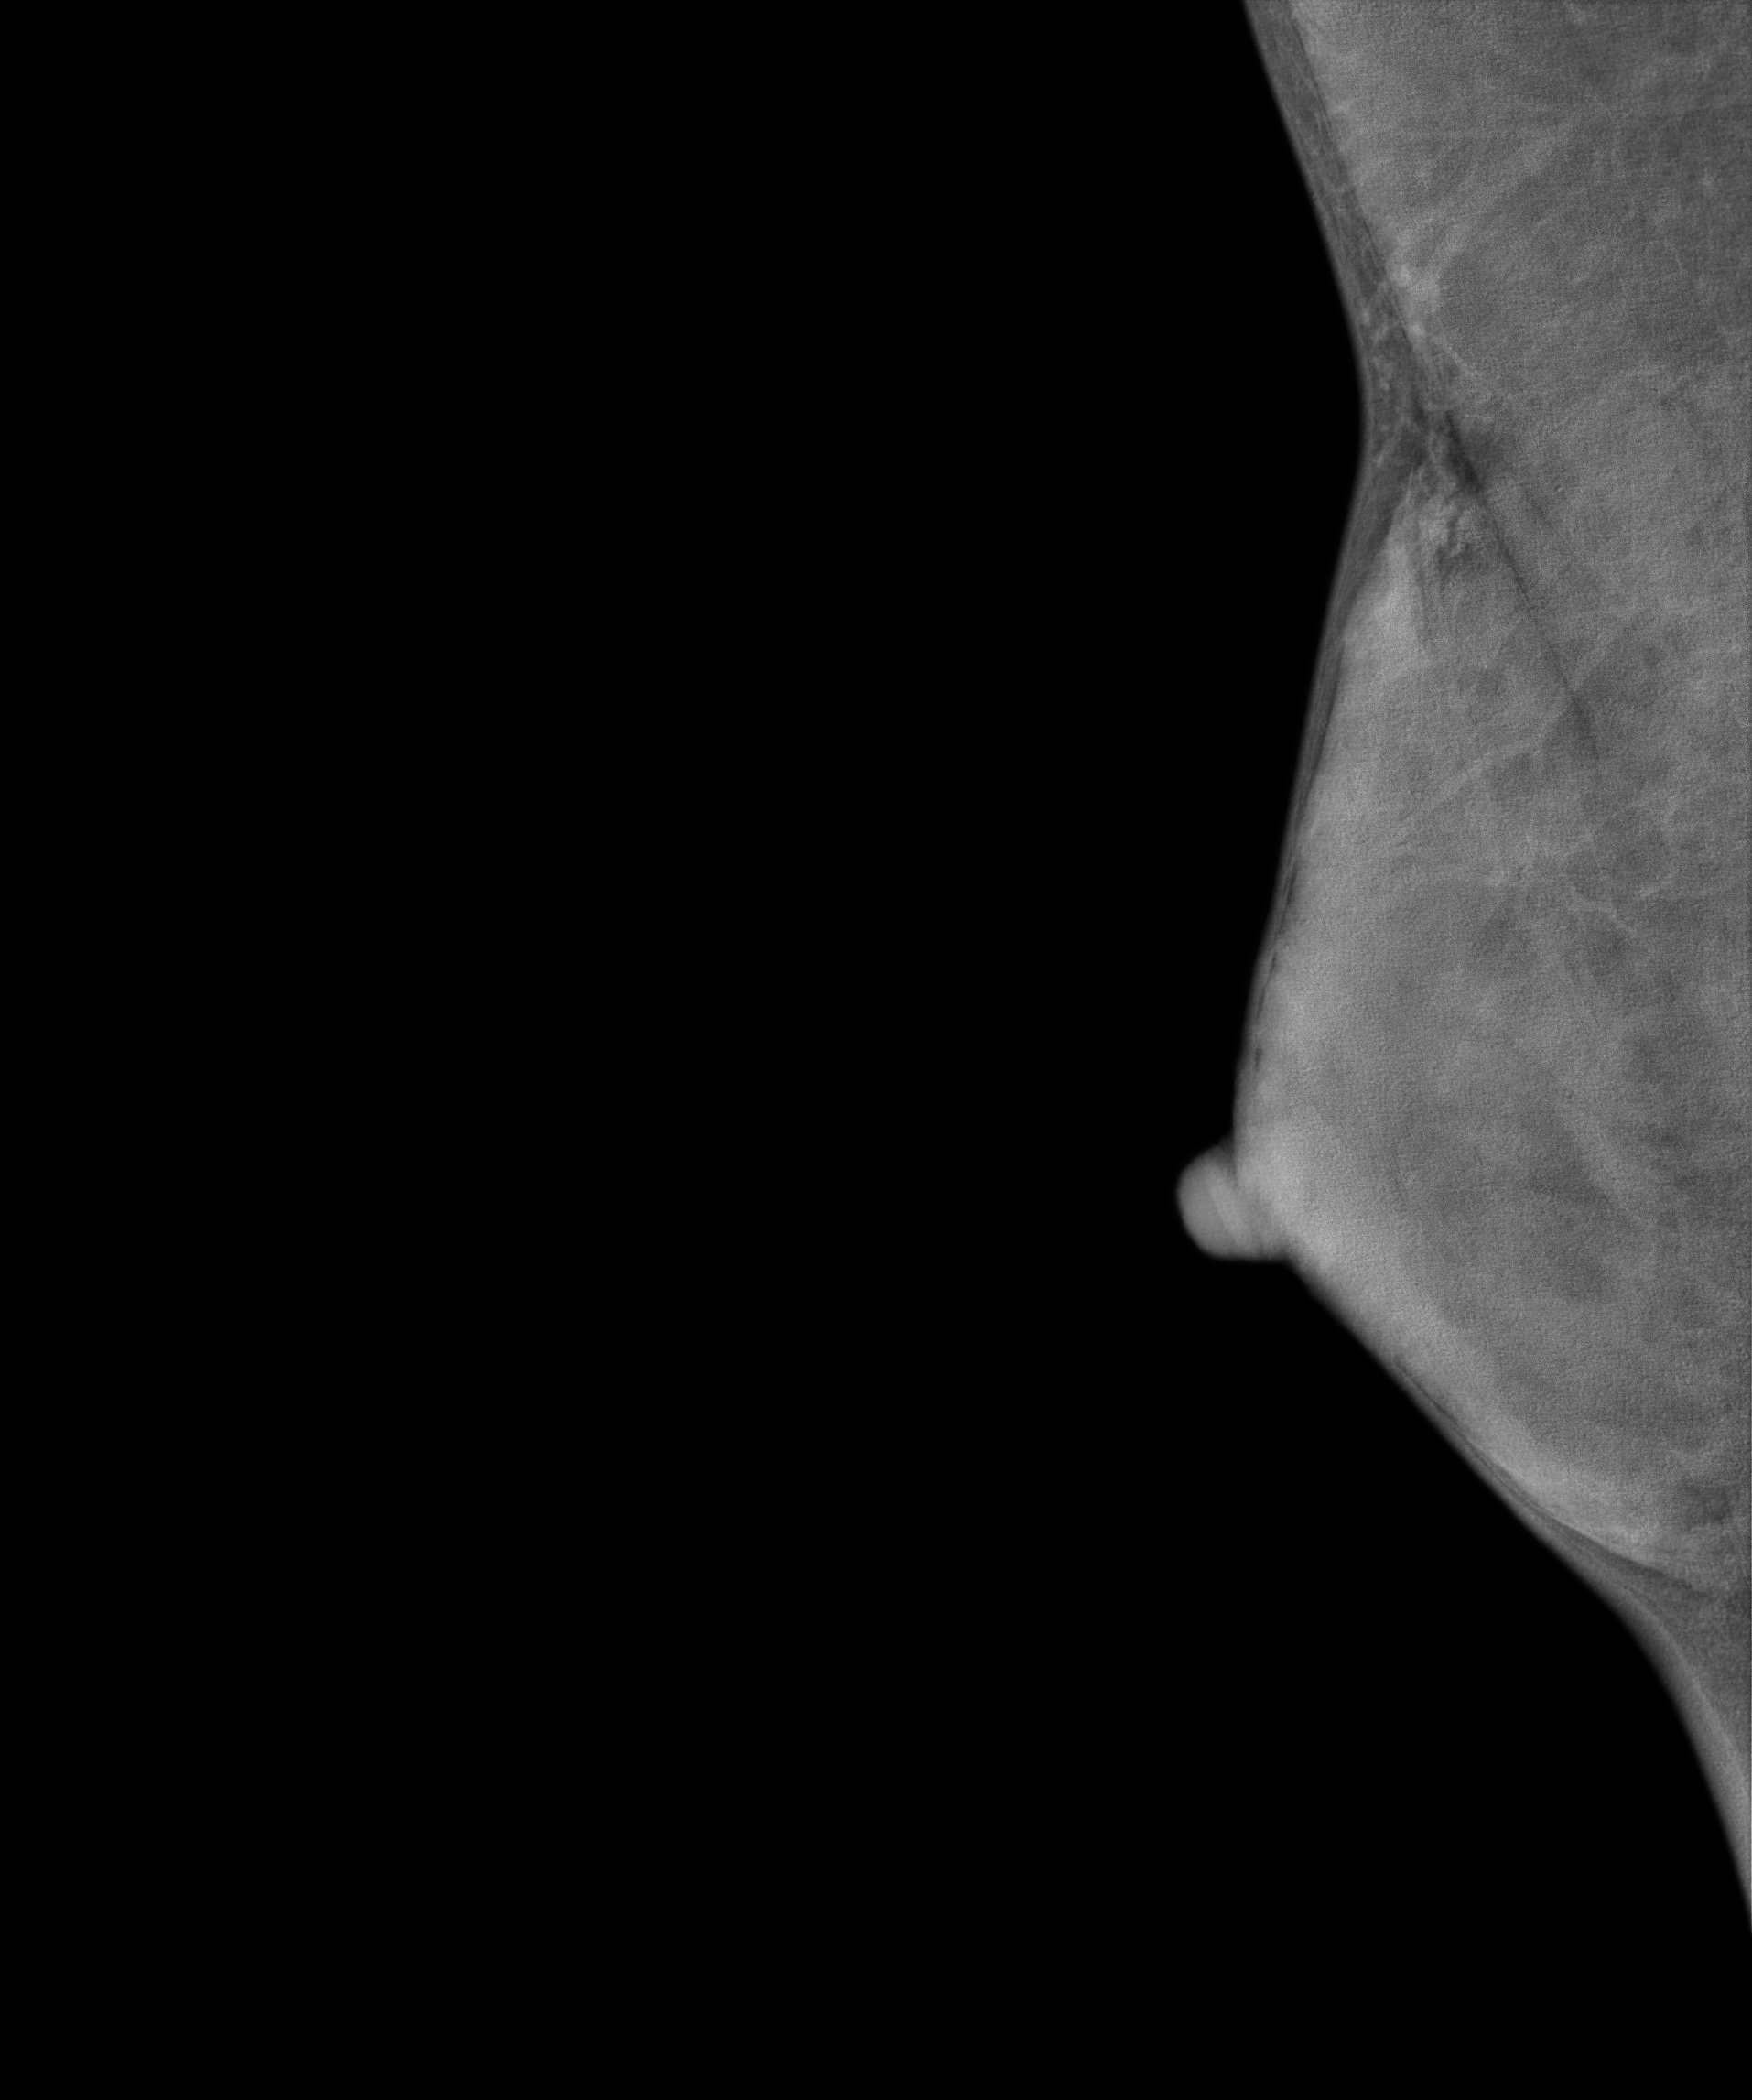
Right-breast mammogram, MLO. 33-year-old patient.
Contralateral breast — no documented abnormality on this side.